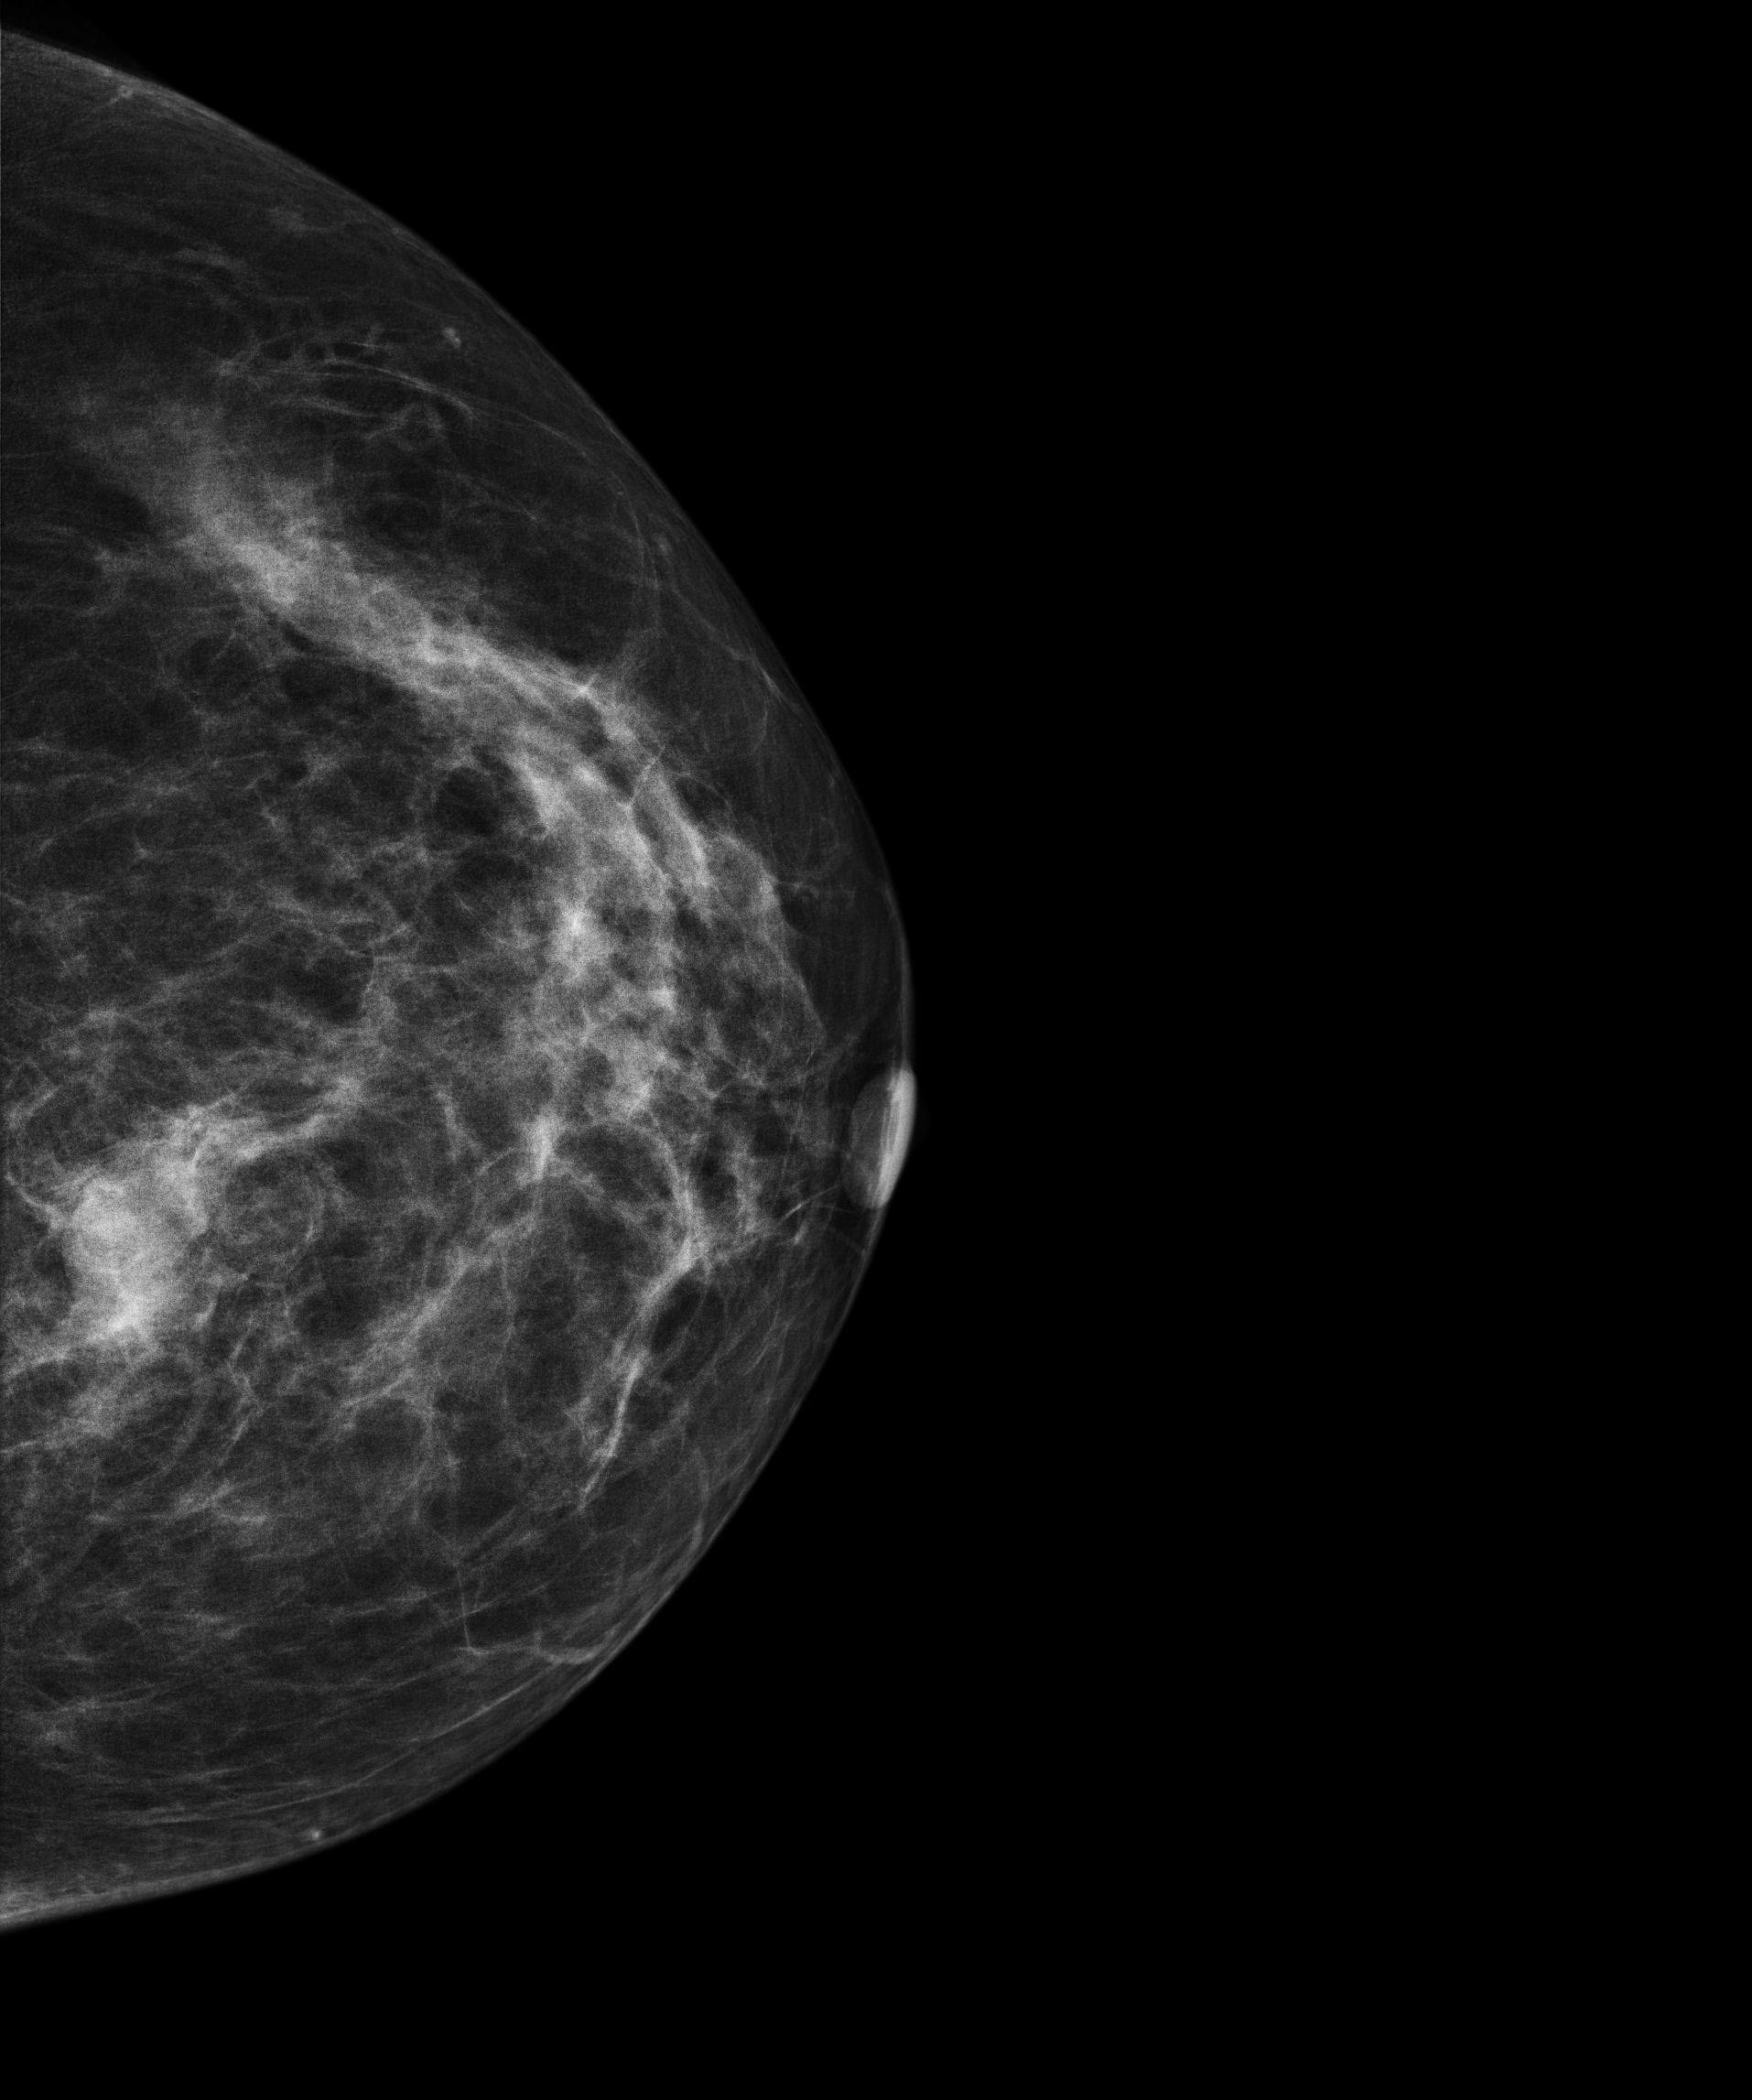
Digital mammography. Left breast, cranio-caudal projection. Patient age 65.
This breast has a mass, biopsy-proven malignant. Molecular subtype: triple-negative.